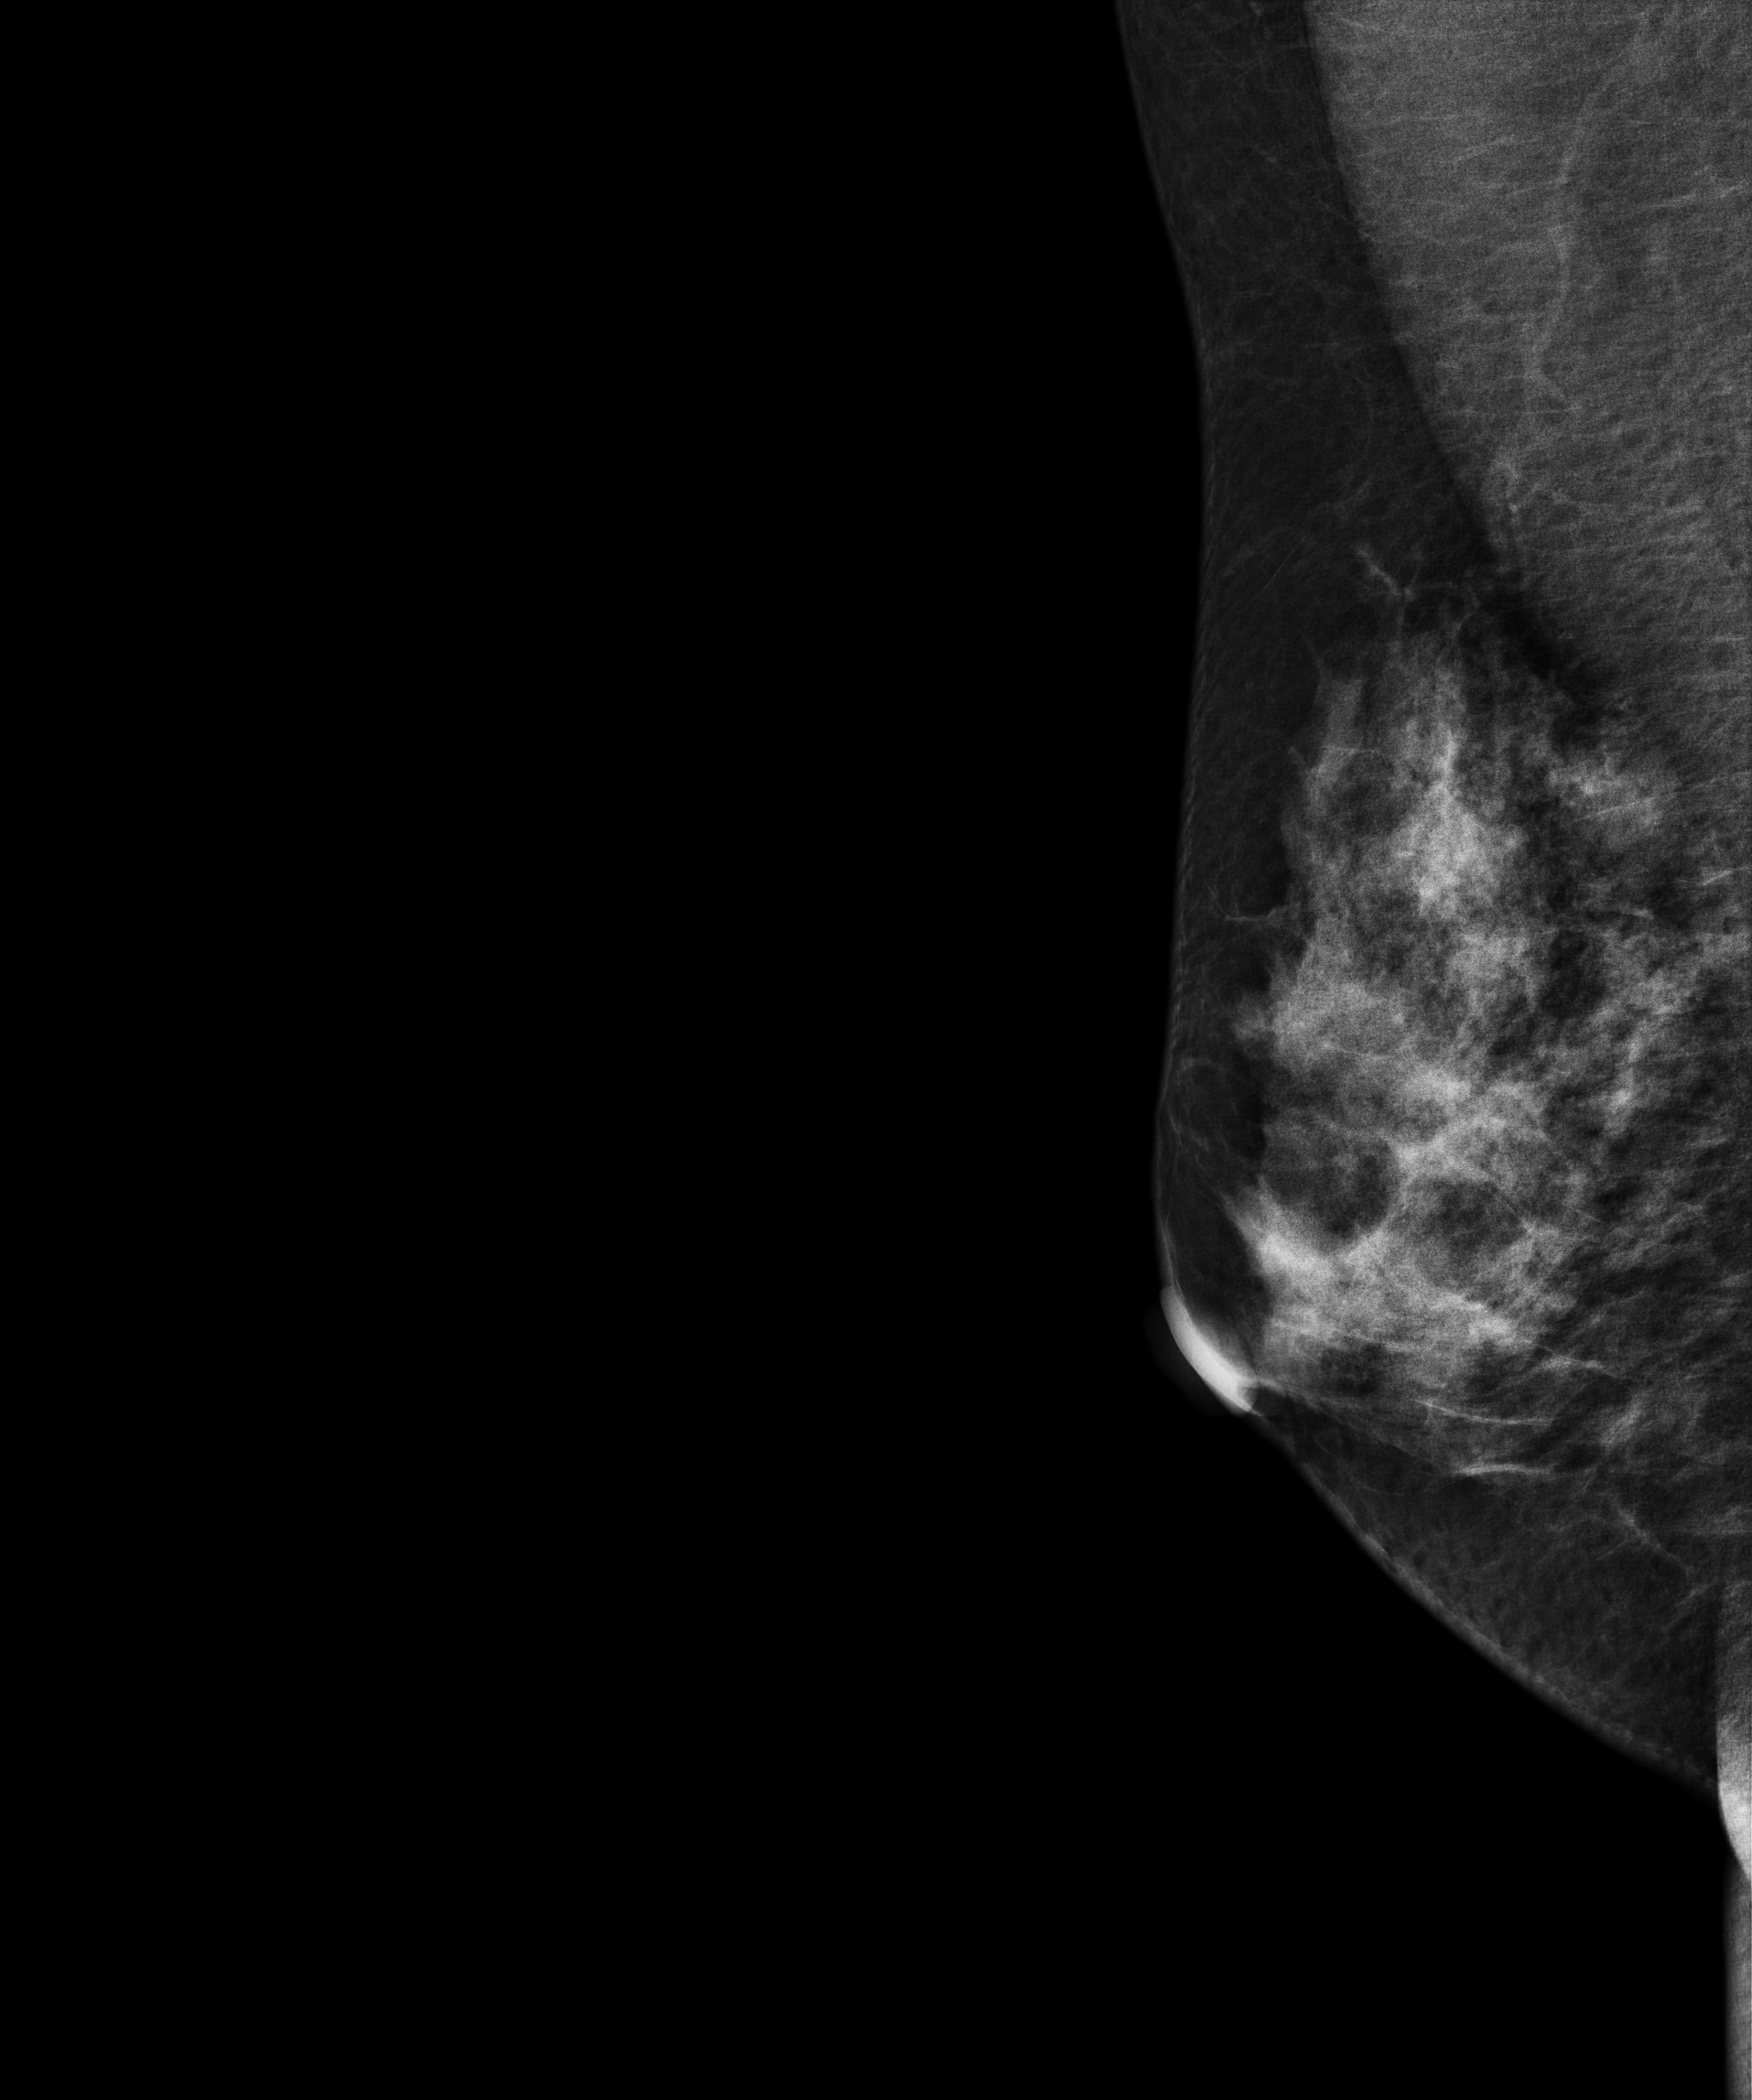
Right-breast mammogram, medio-lateral oblique. 43-year-old patient.
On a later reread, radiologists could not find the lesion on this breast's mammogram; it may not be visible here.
This breast has a mass, histologically confirmed benign.